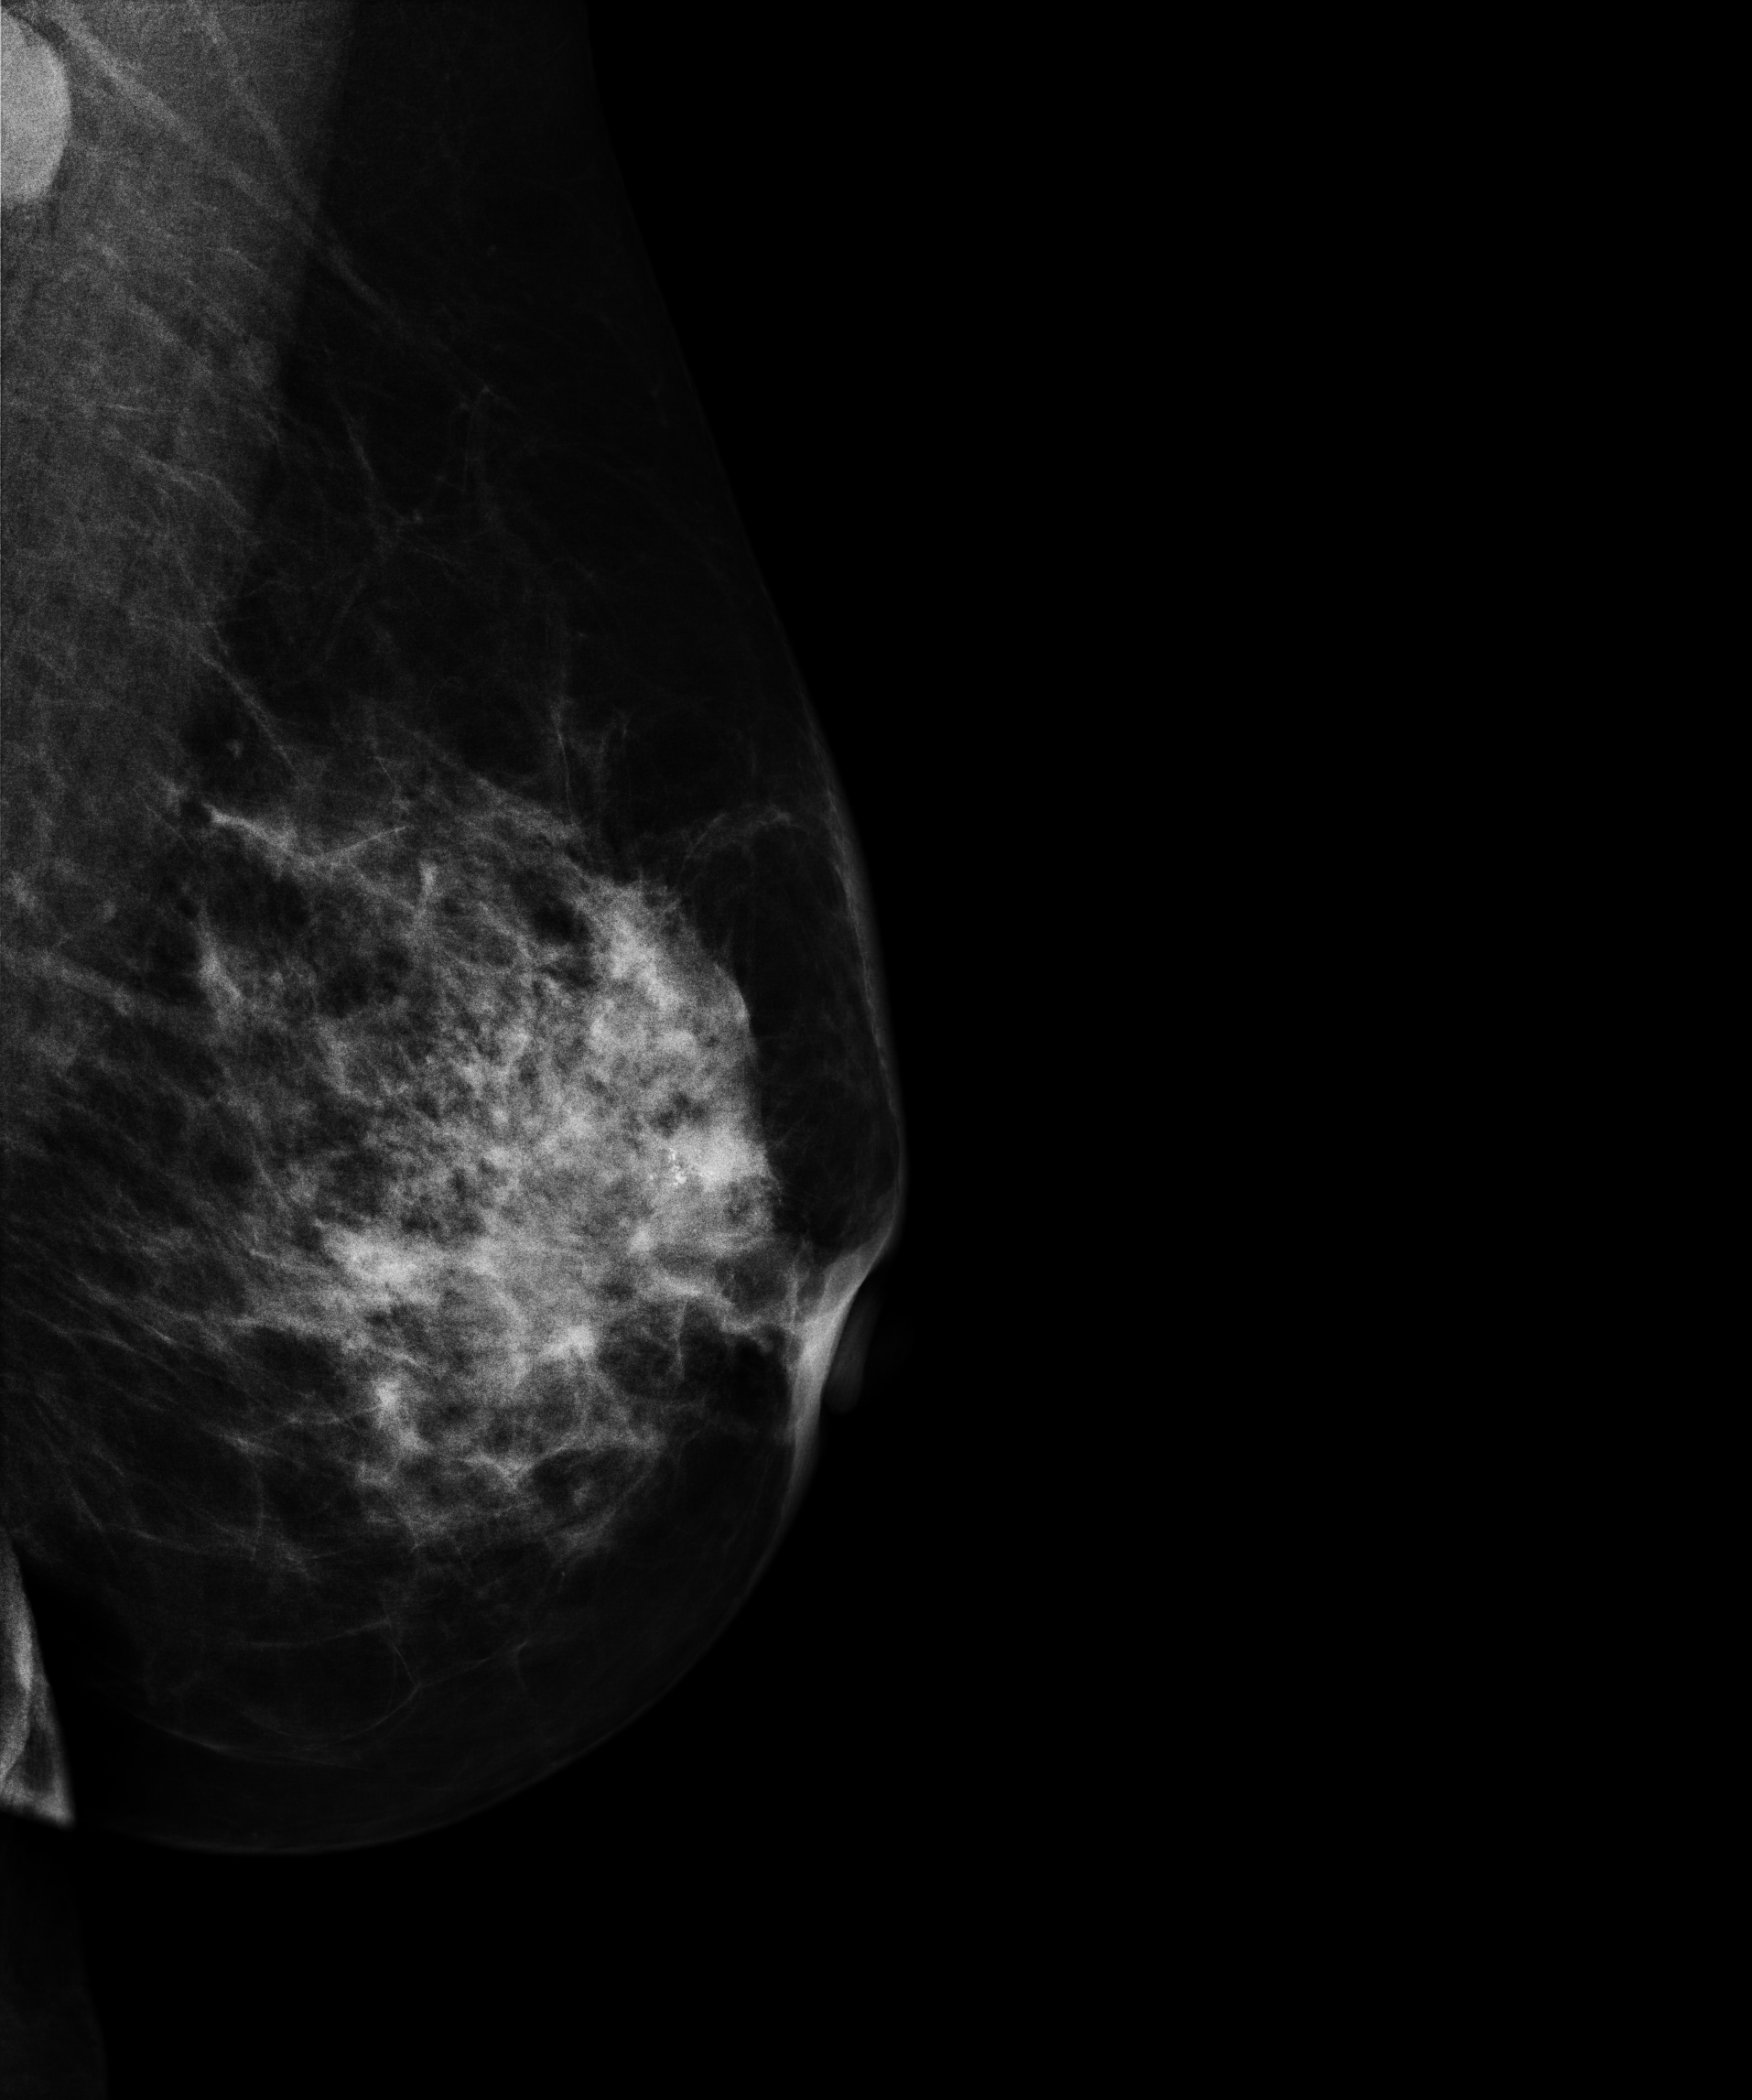
Digital mammography. Left breast, MLO projection. 57 y/o patient.
This breast has calcifications, biopsy-proven malignant. Molecular subtype: luminal B.